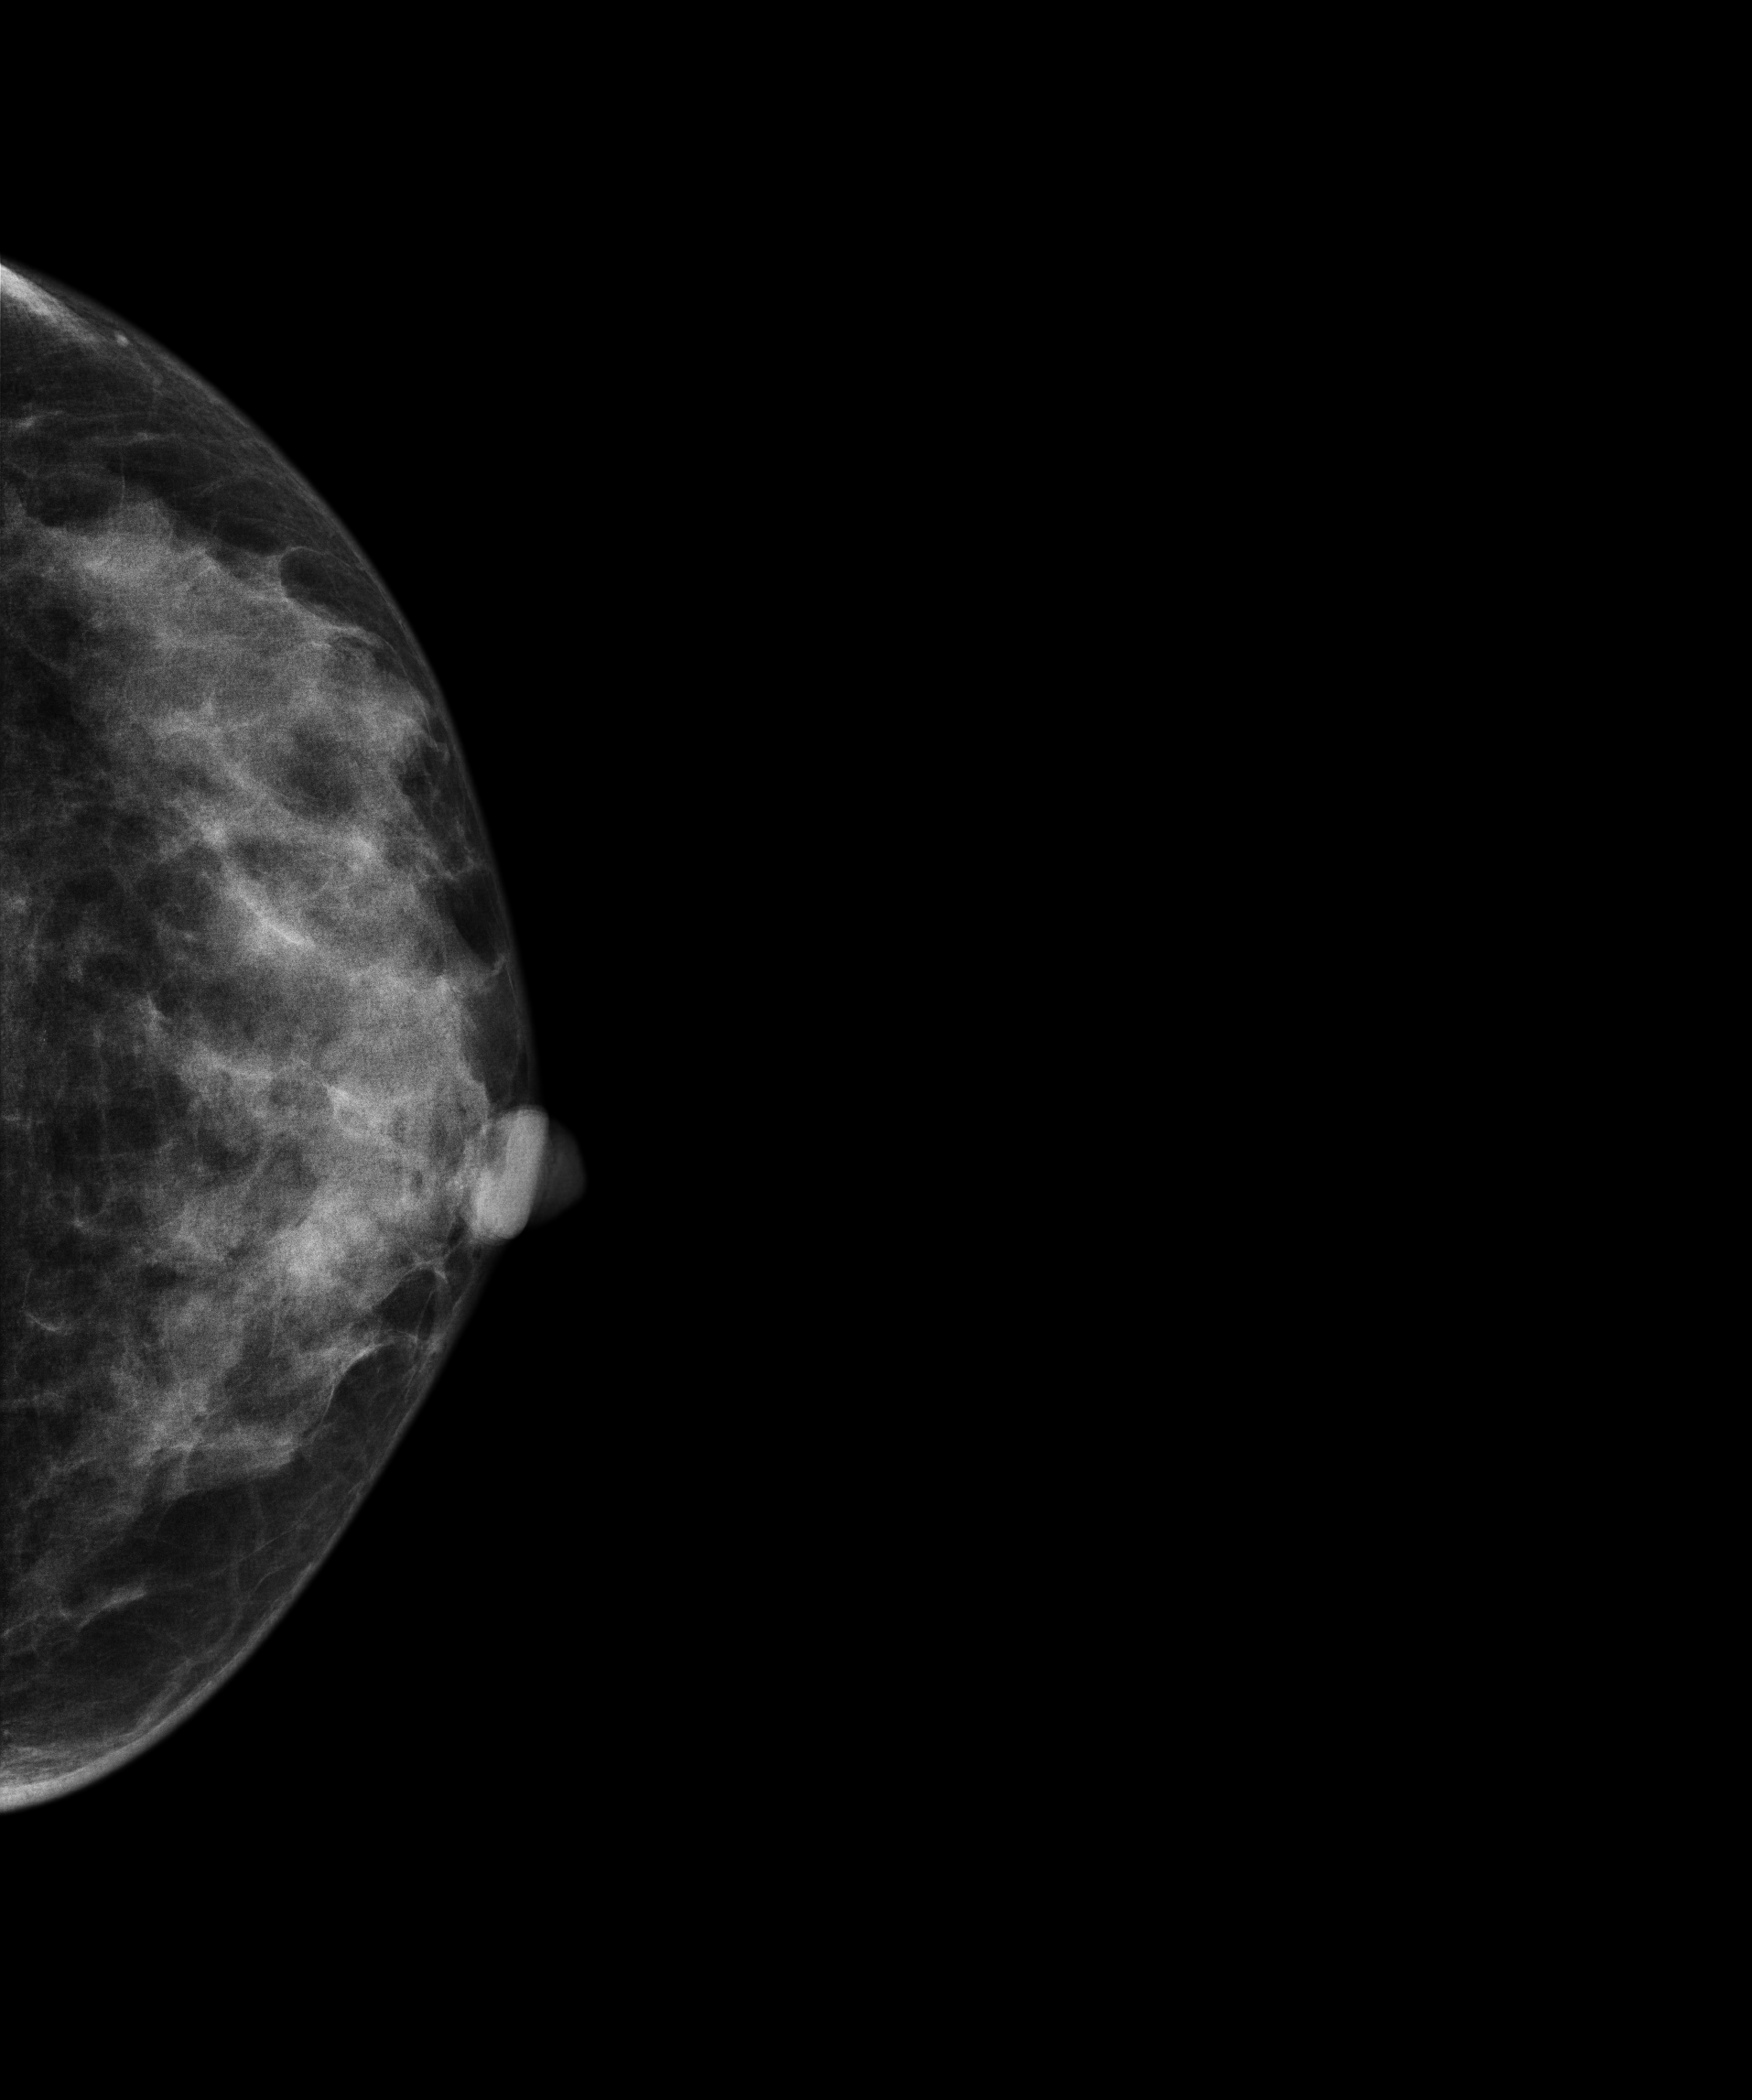
Left-breast mammogram, cranio-caudal. Patient age 49.
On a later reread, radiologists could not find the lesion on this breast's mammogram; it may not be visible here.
This breast has a mass, pathology-confirmed benign.